Left-breast mammogram, MLO. 43-year-old patient.
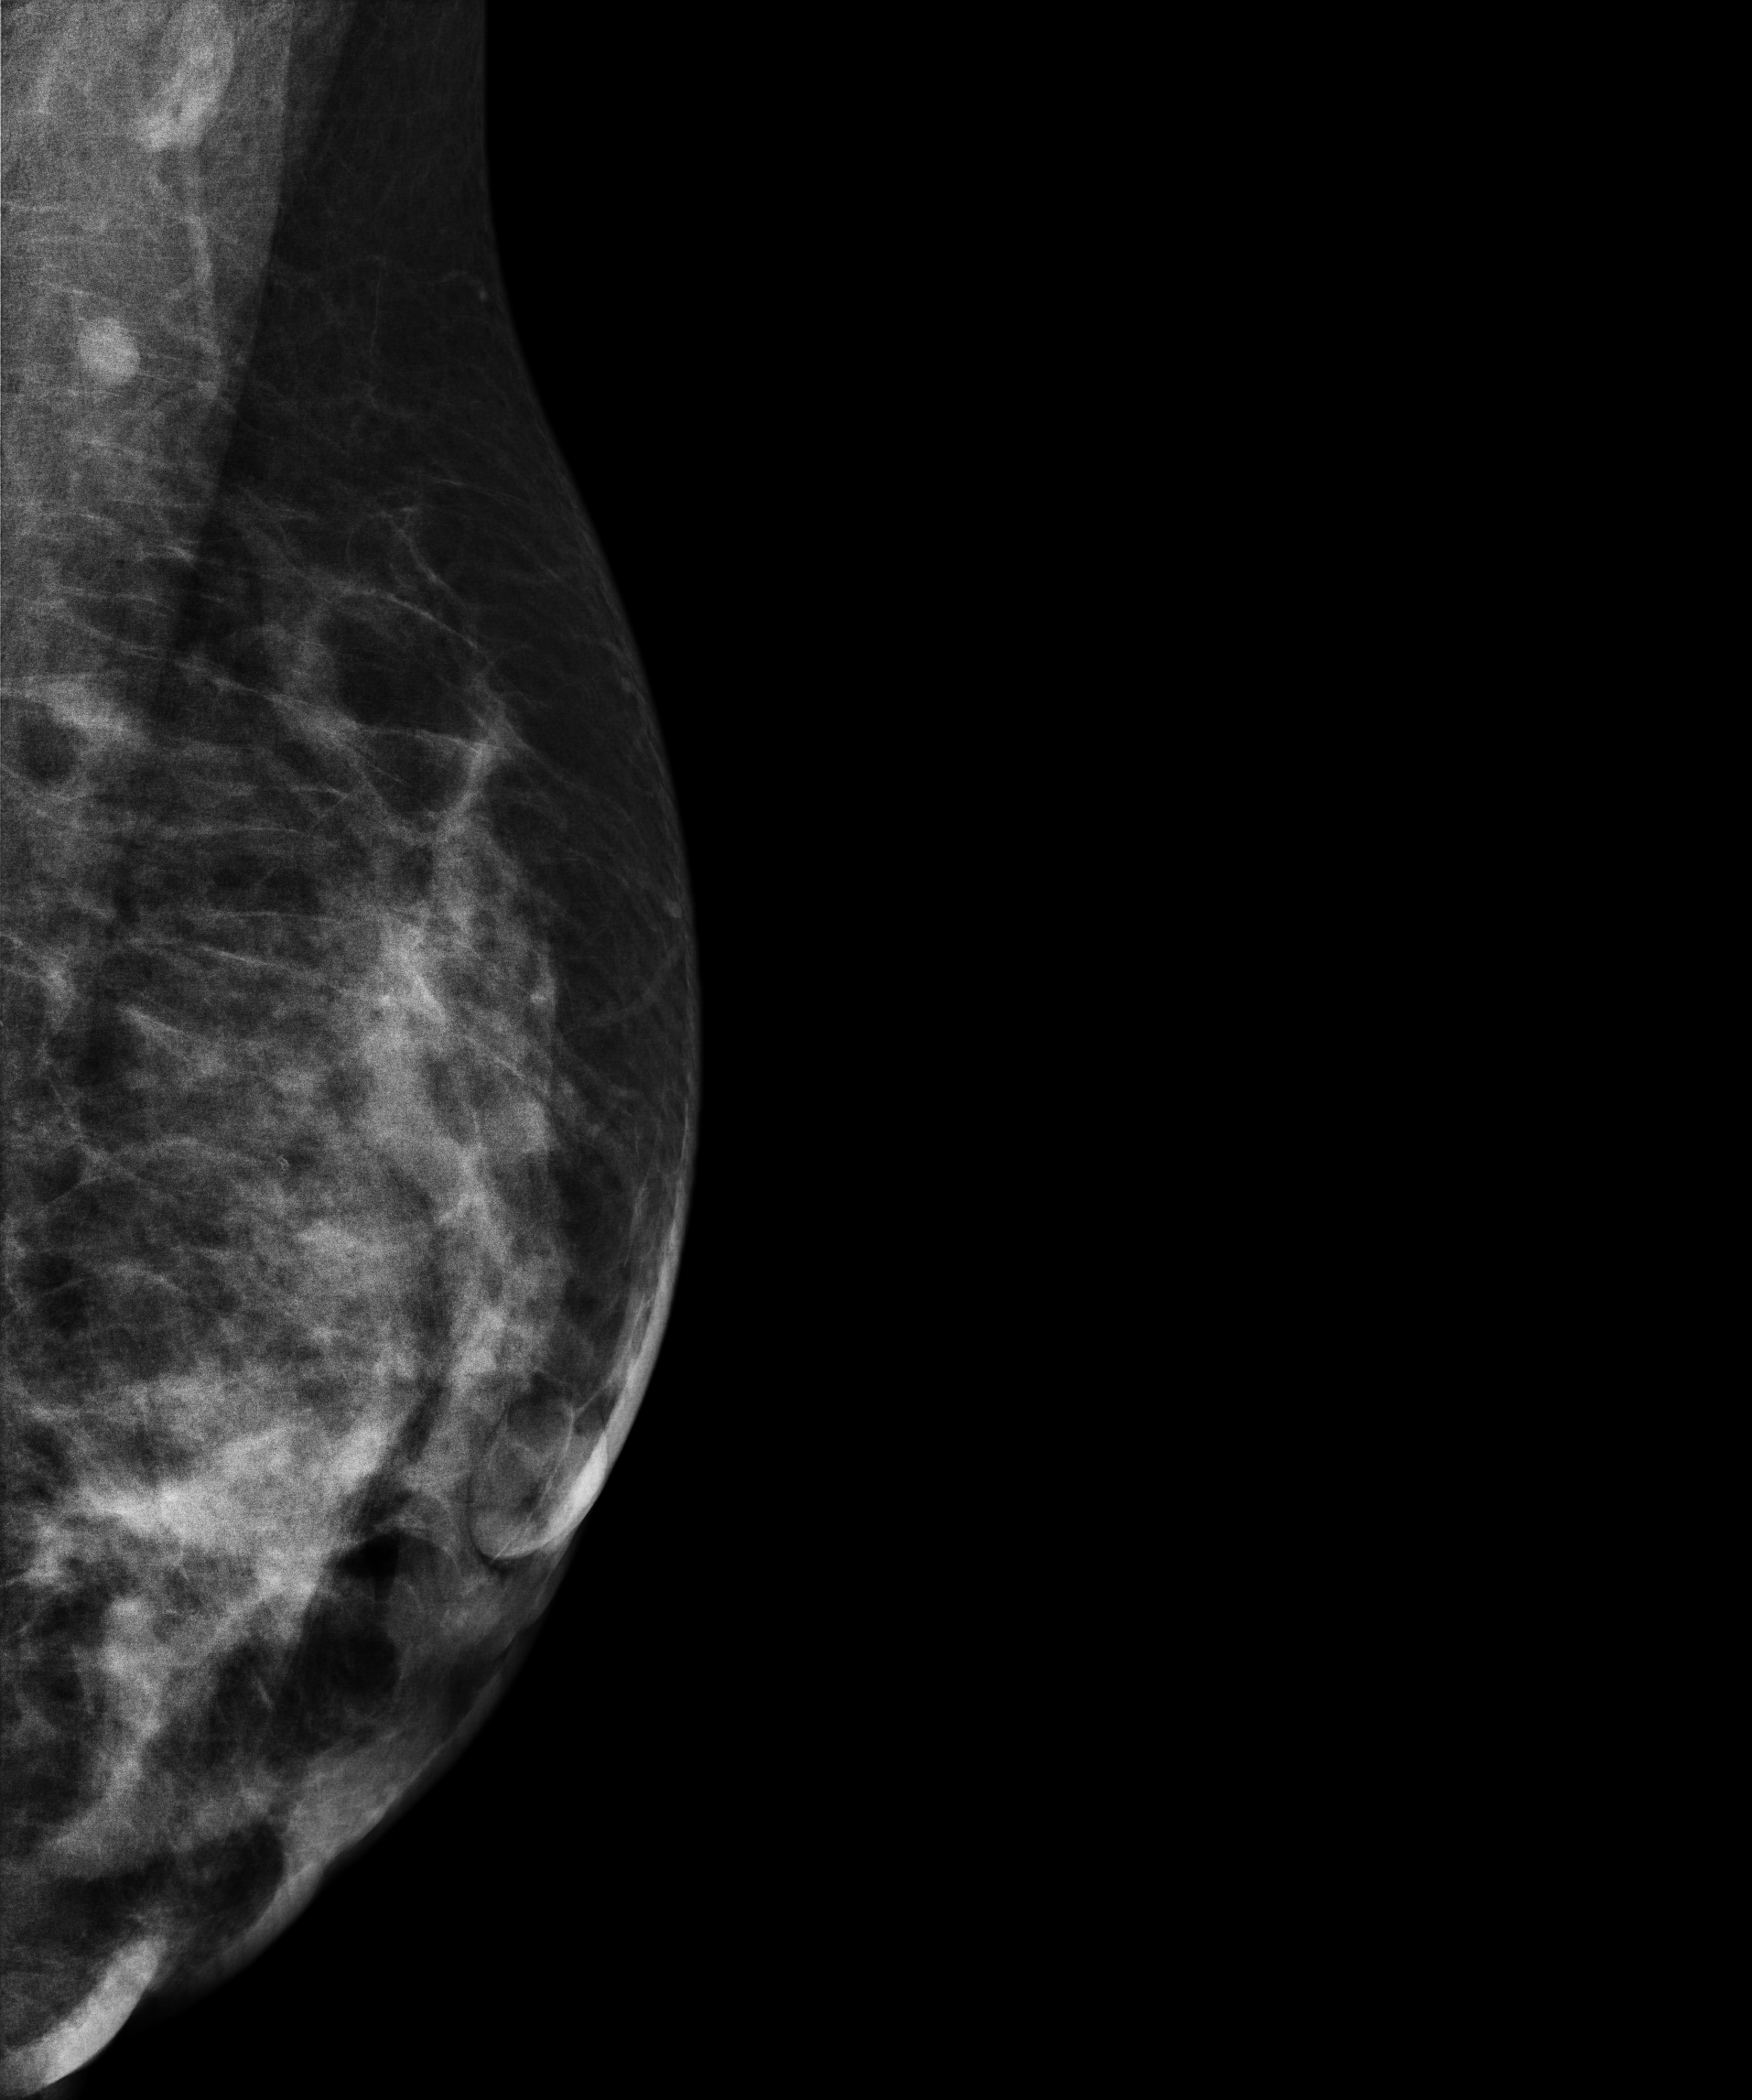
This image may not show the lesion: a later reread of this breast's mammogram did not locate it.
This breast has a mass, biopsy-proven benign.